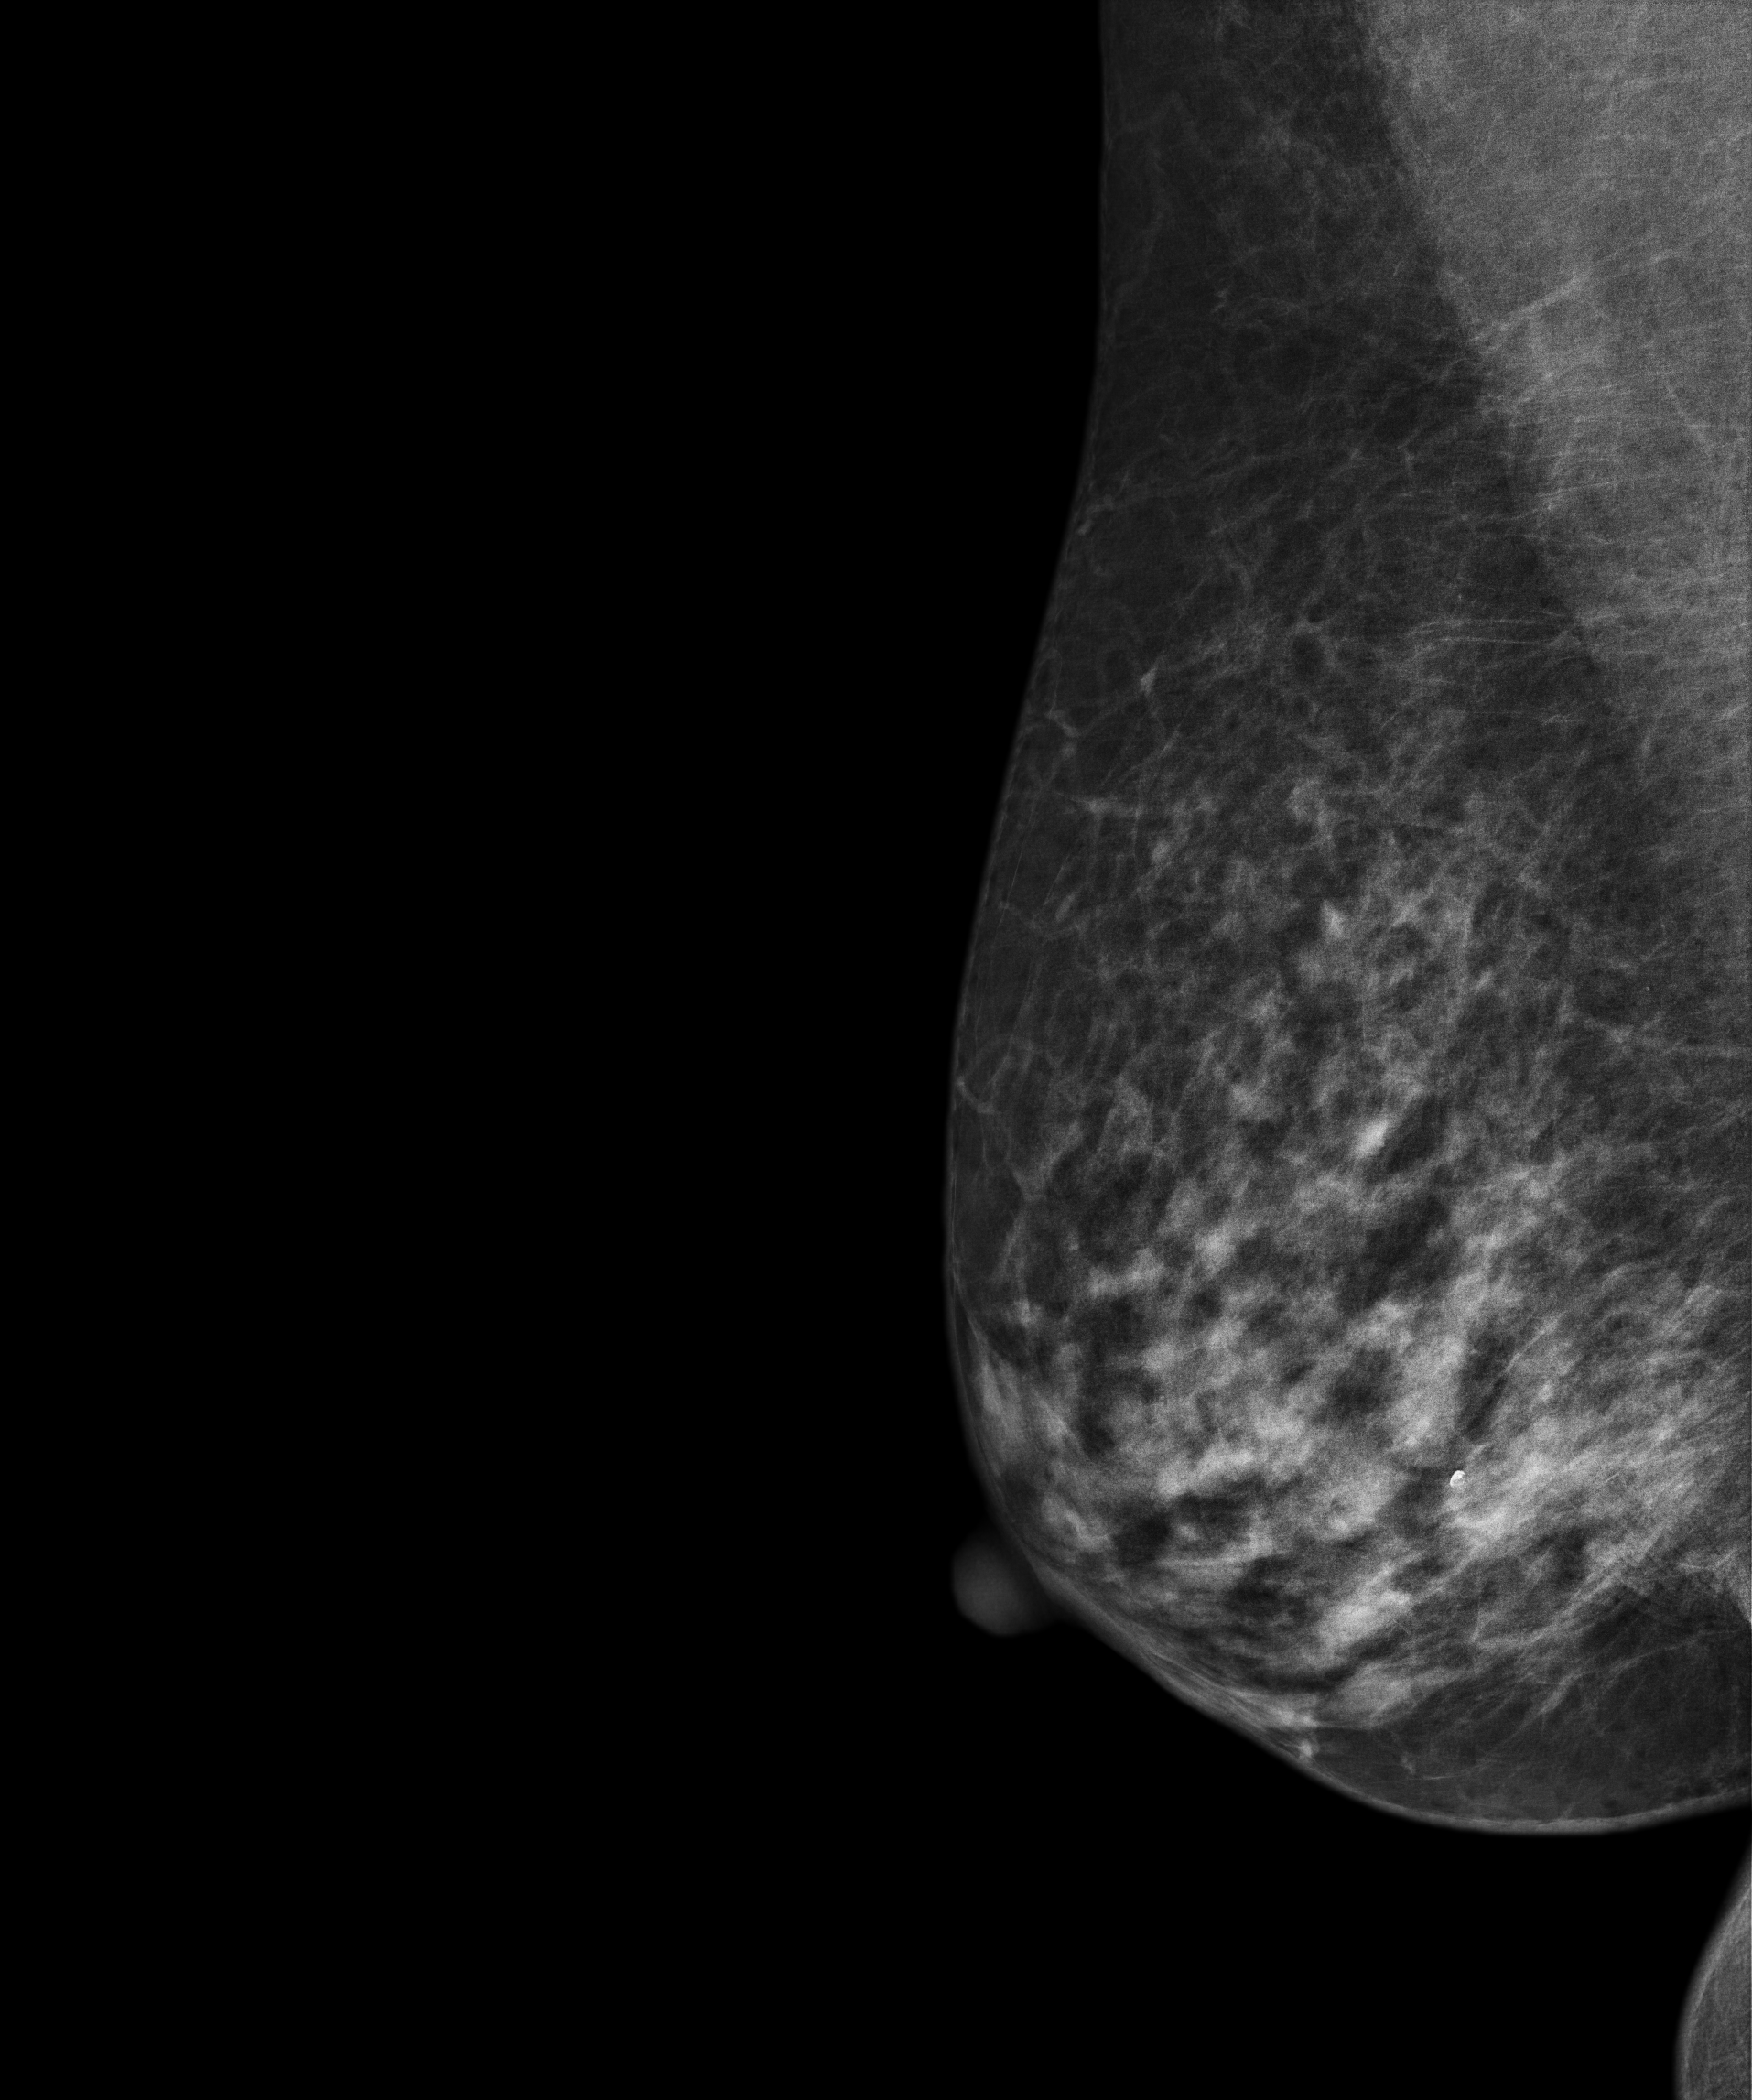
Medio-lateral oblique mammogram of the right breast. 61 y/o patient.
Contralateral breast — no documented abnormality on this side.